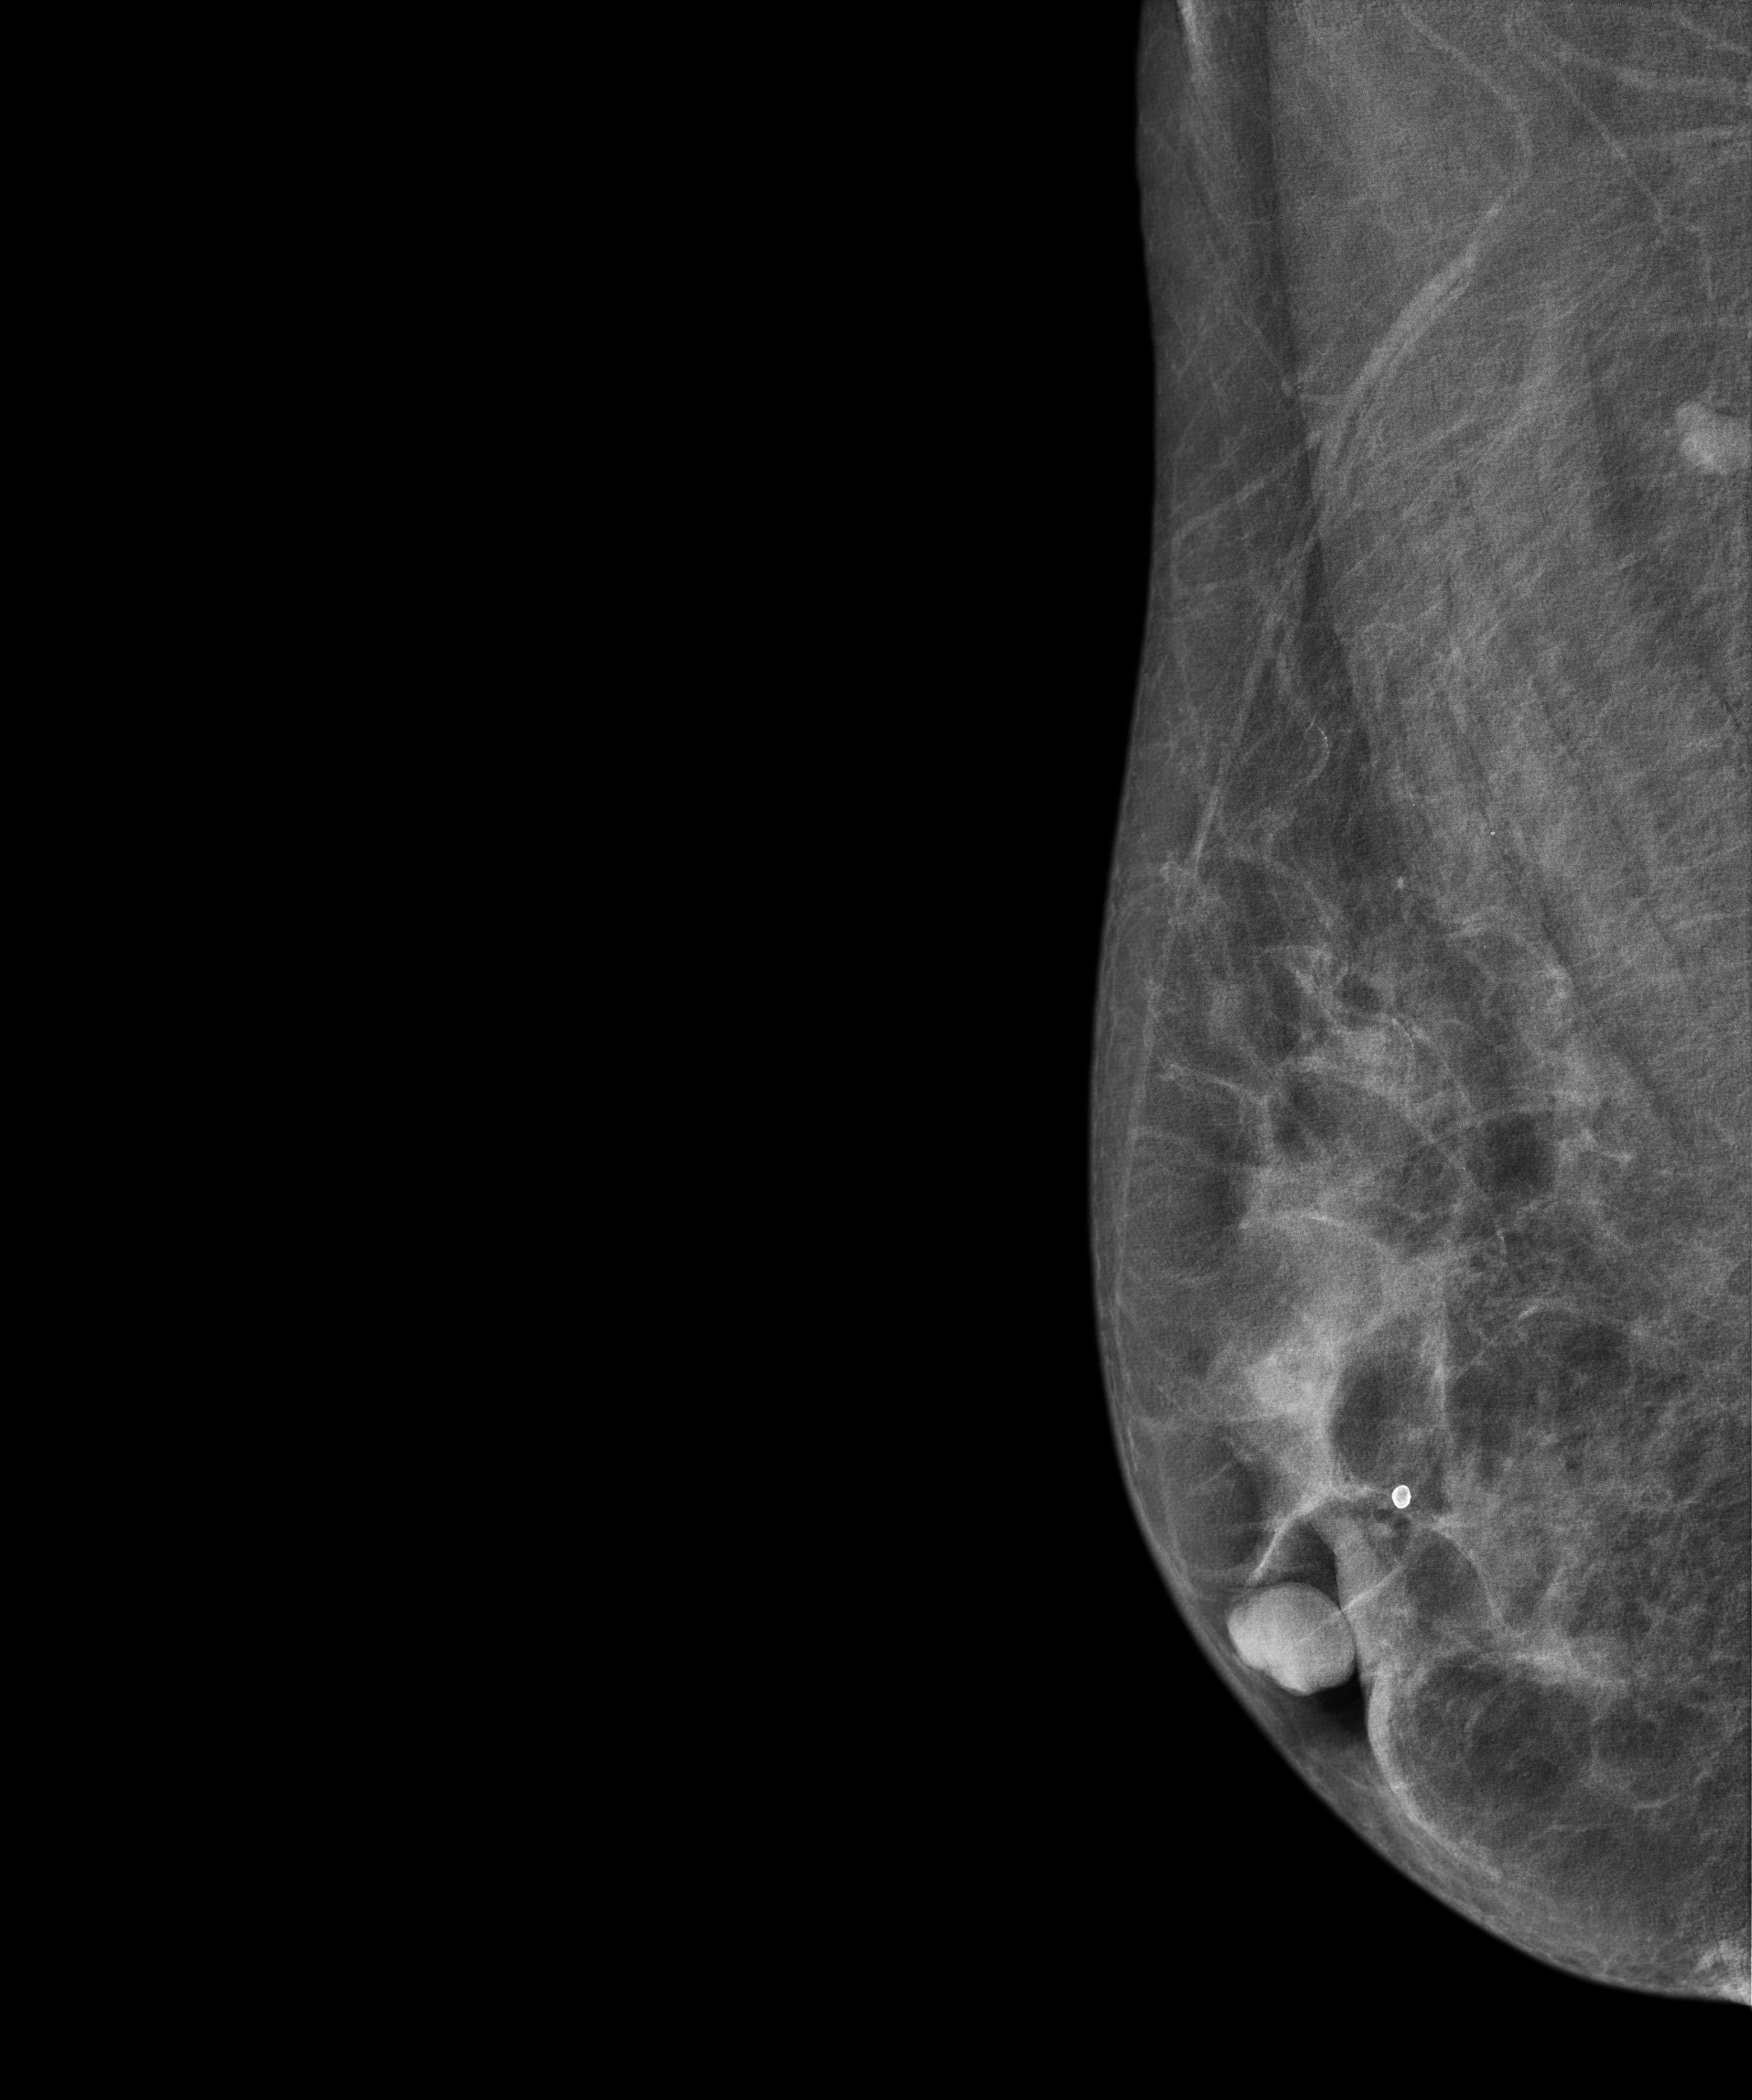
Mammogram — right MLO. Patient age 64.
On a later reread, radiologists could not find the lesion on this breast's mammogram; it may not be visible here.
This breast has a mass and calcifications, histologically confirmed benign.